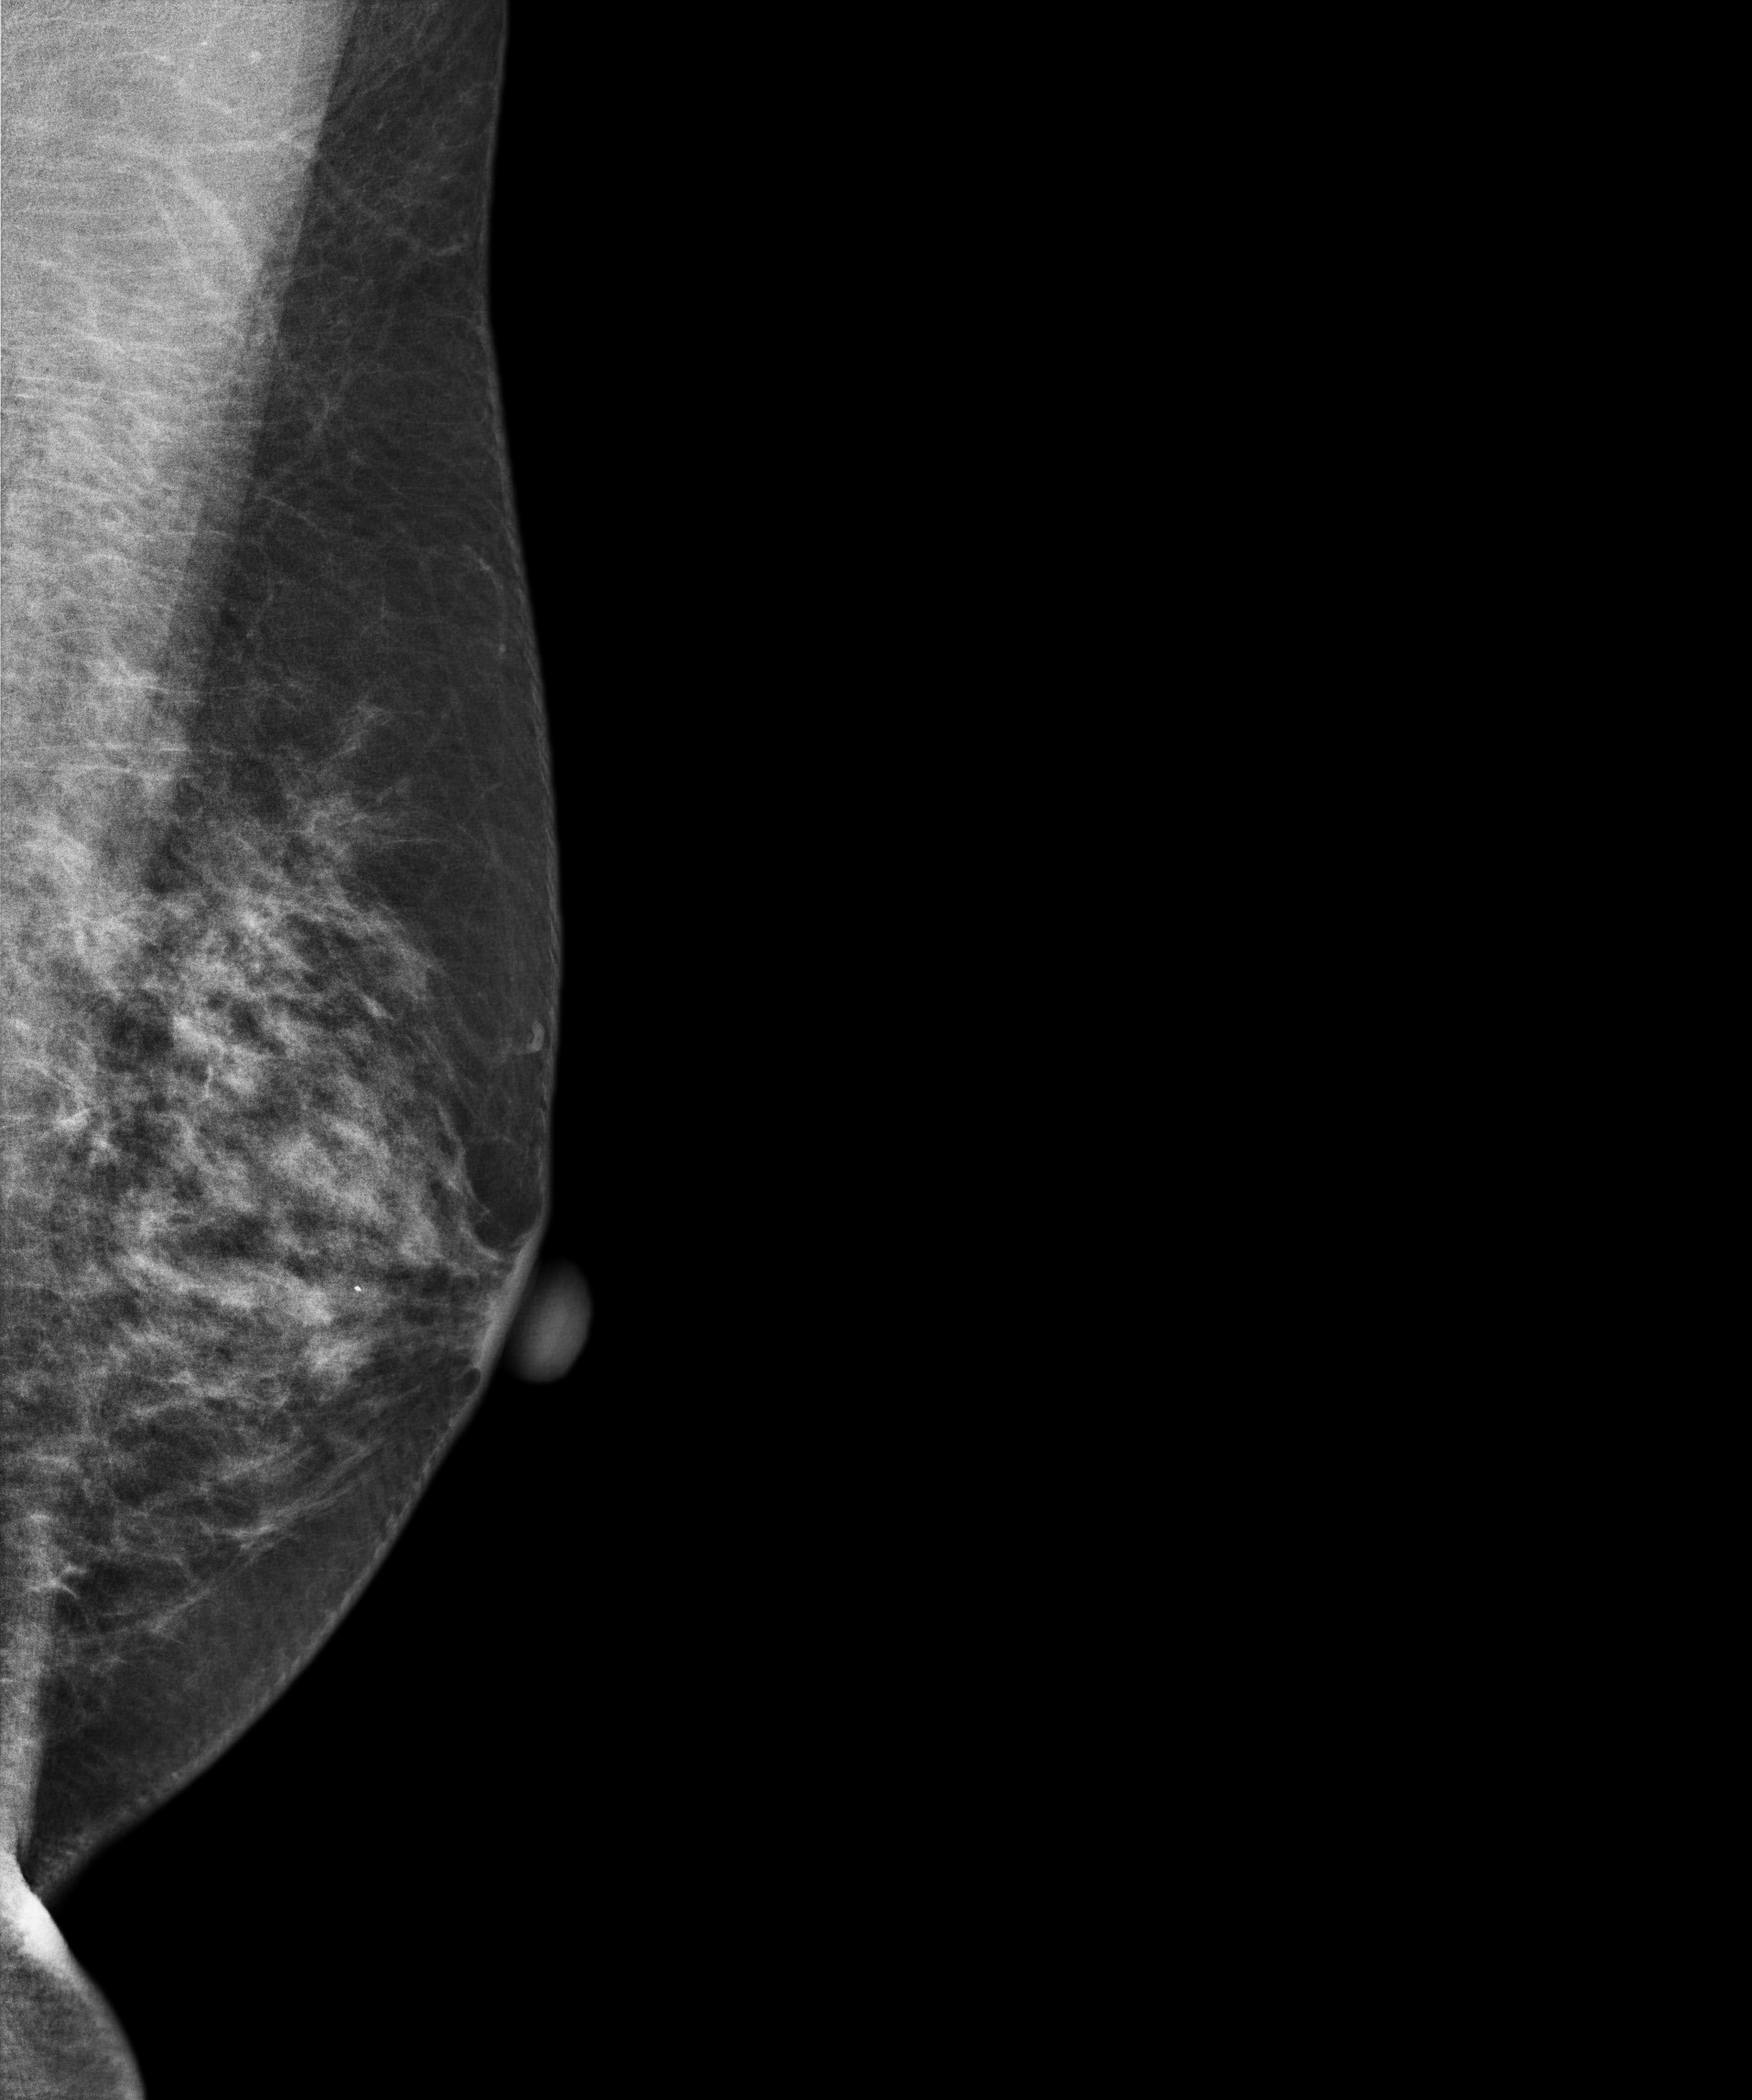
Medio-lateral oblique mammogram of the left breast. 56-year-old patient.
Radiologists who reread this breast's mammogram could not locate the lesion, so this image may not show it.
This breast has a mass, biopsy-confirmed malignant.